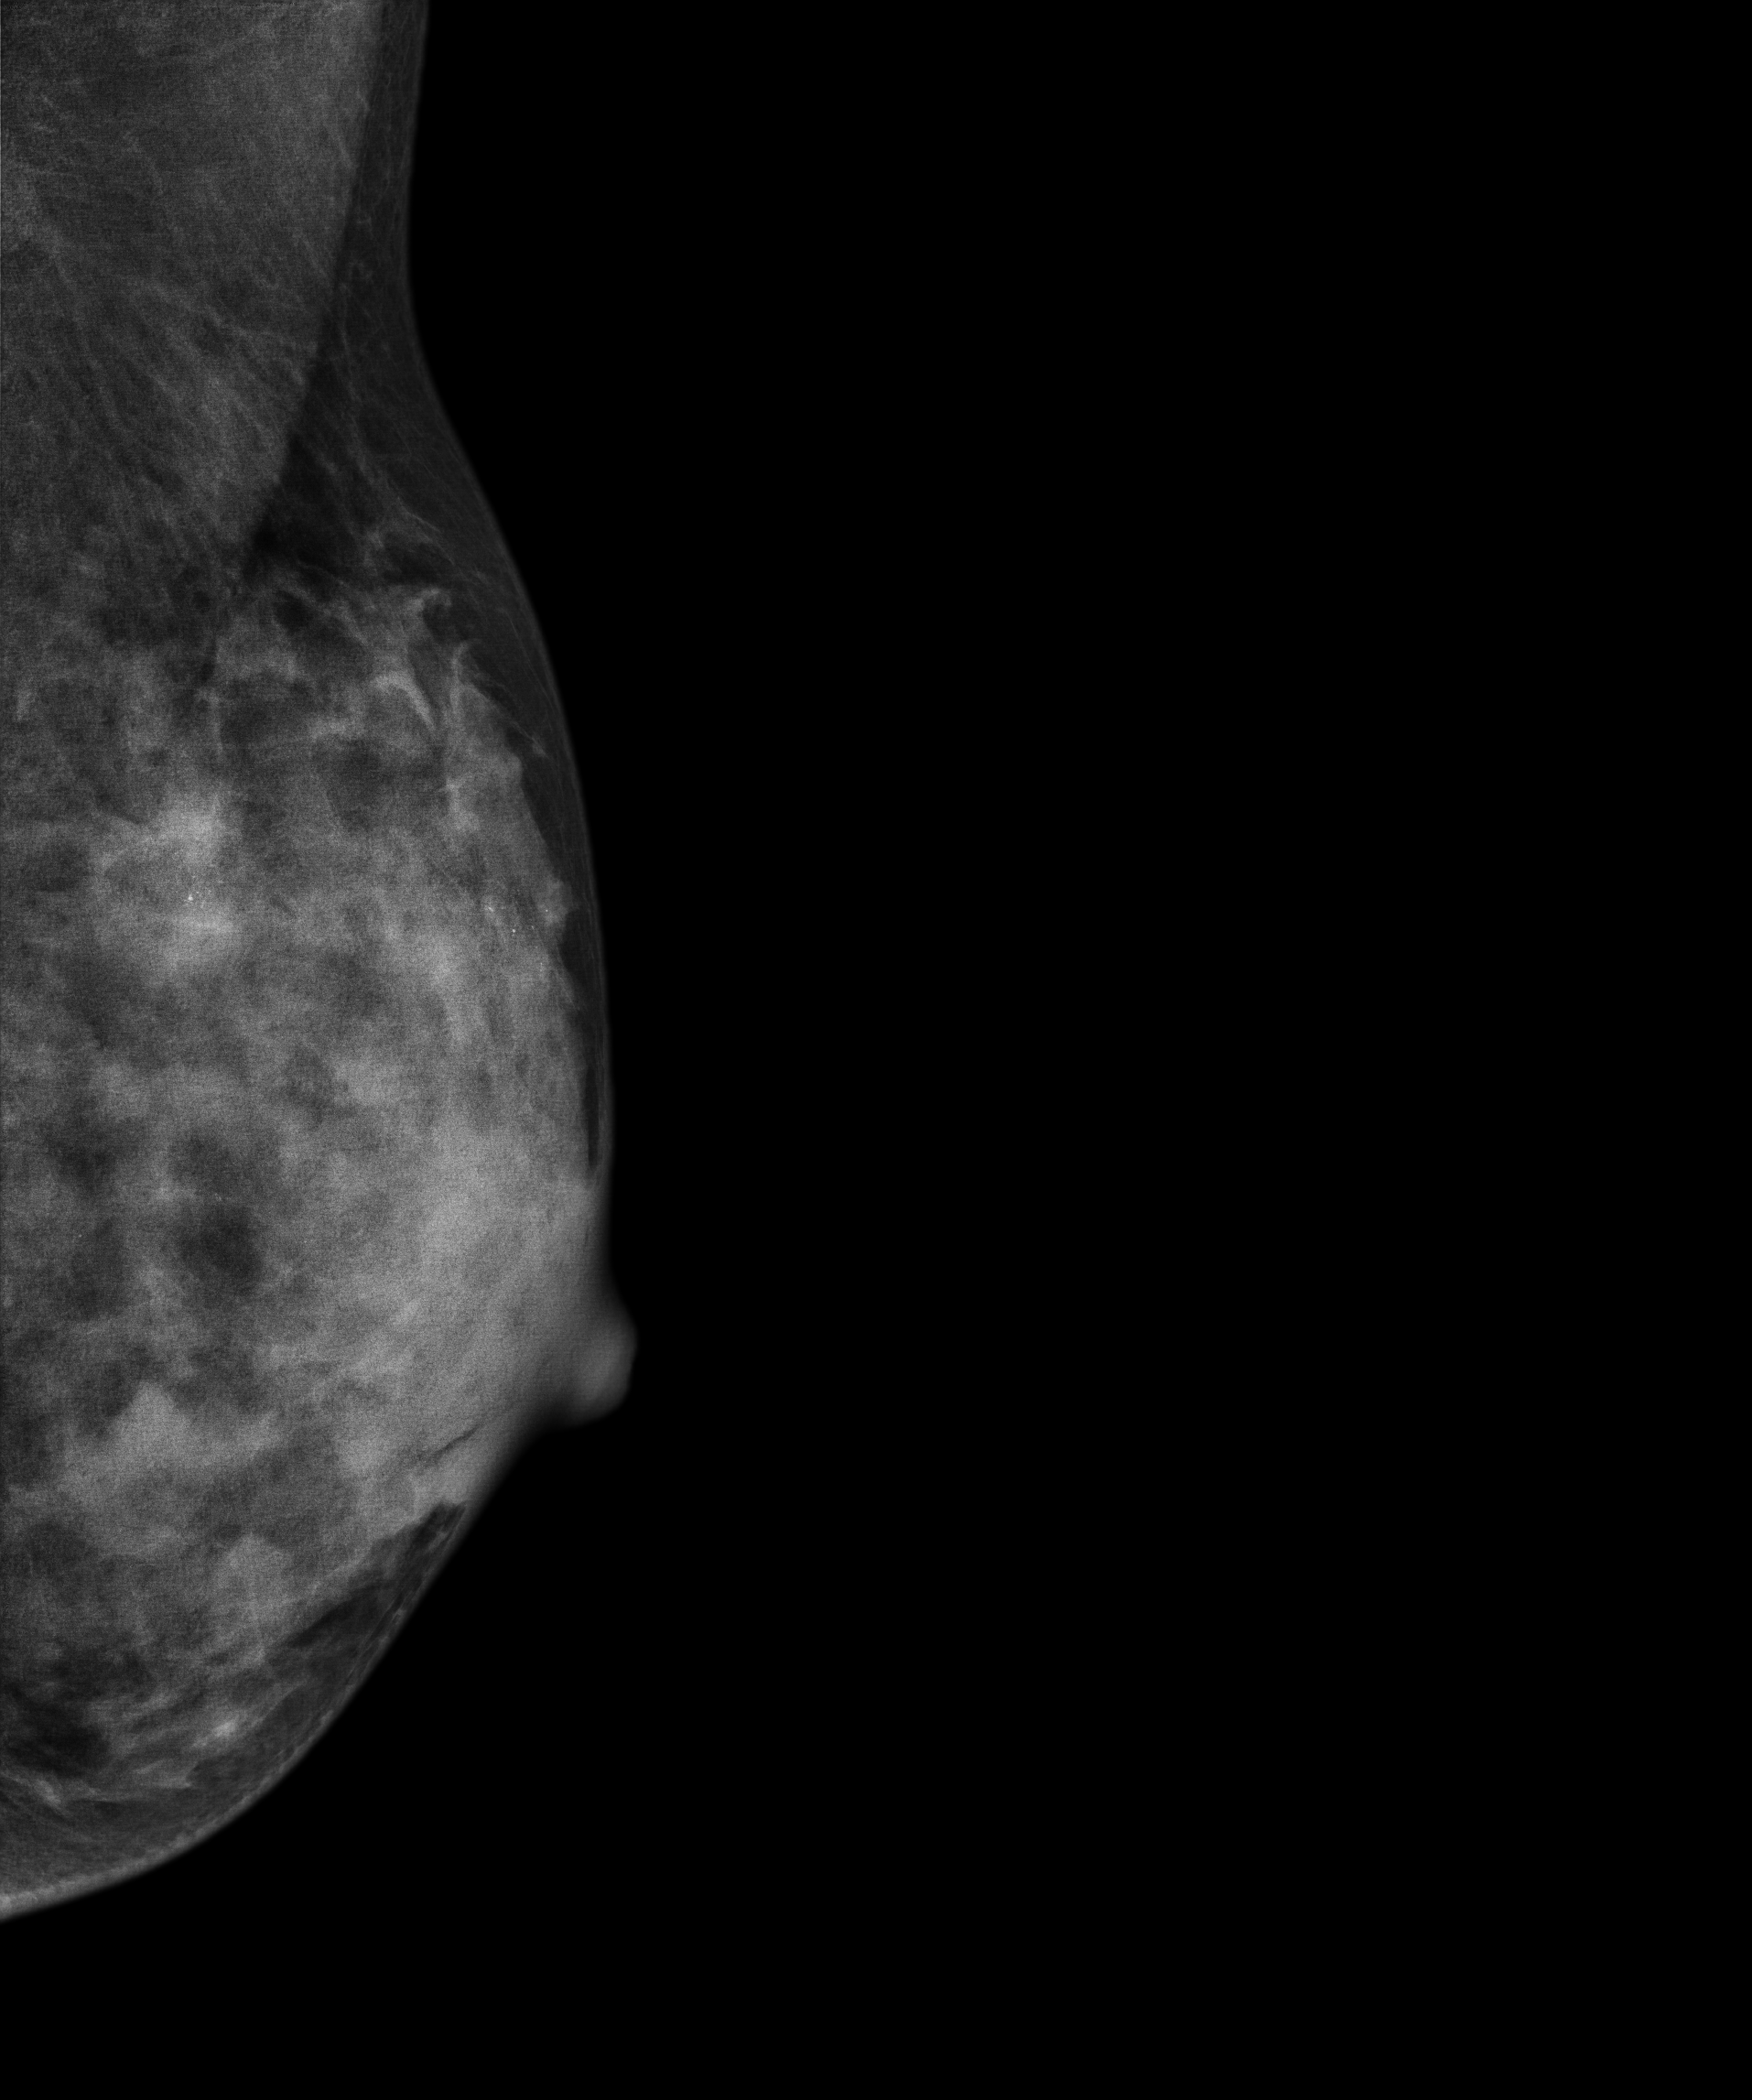
Mammogram — left MLO. Patient age 32.
This breast has a mass and calcifications, biopsy-proven malignant. Molecular subtype: luminal A.